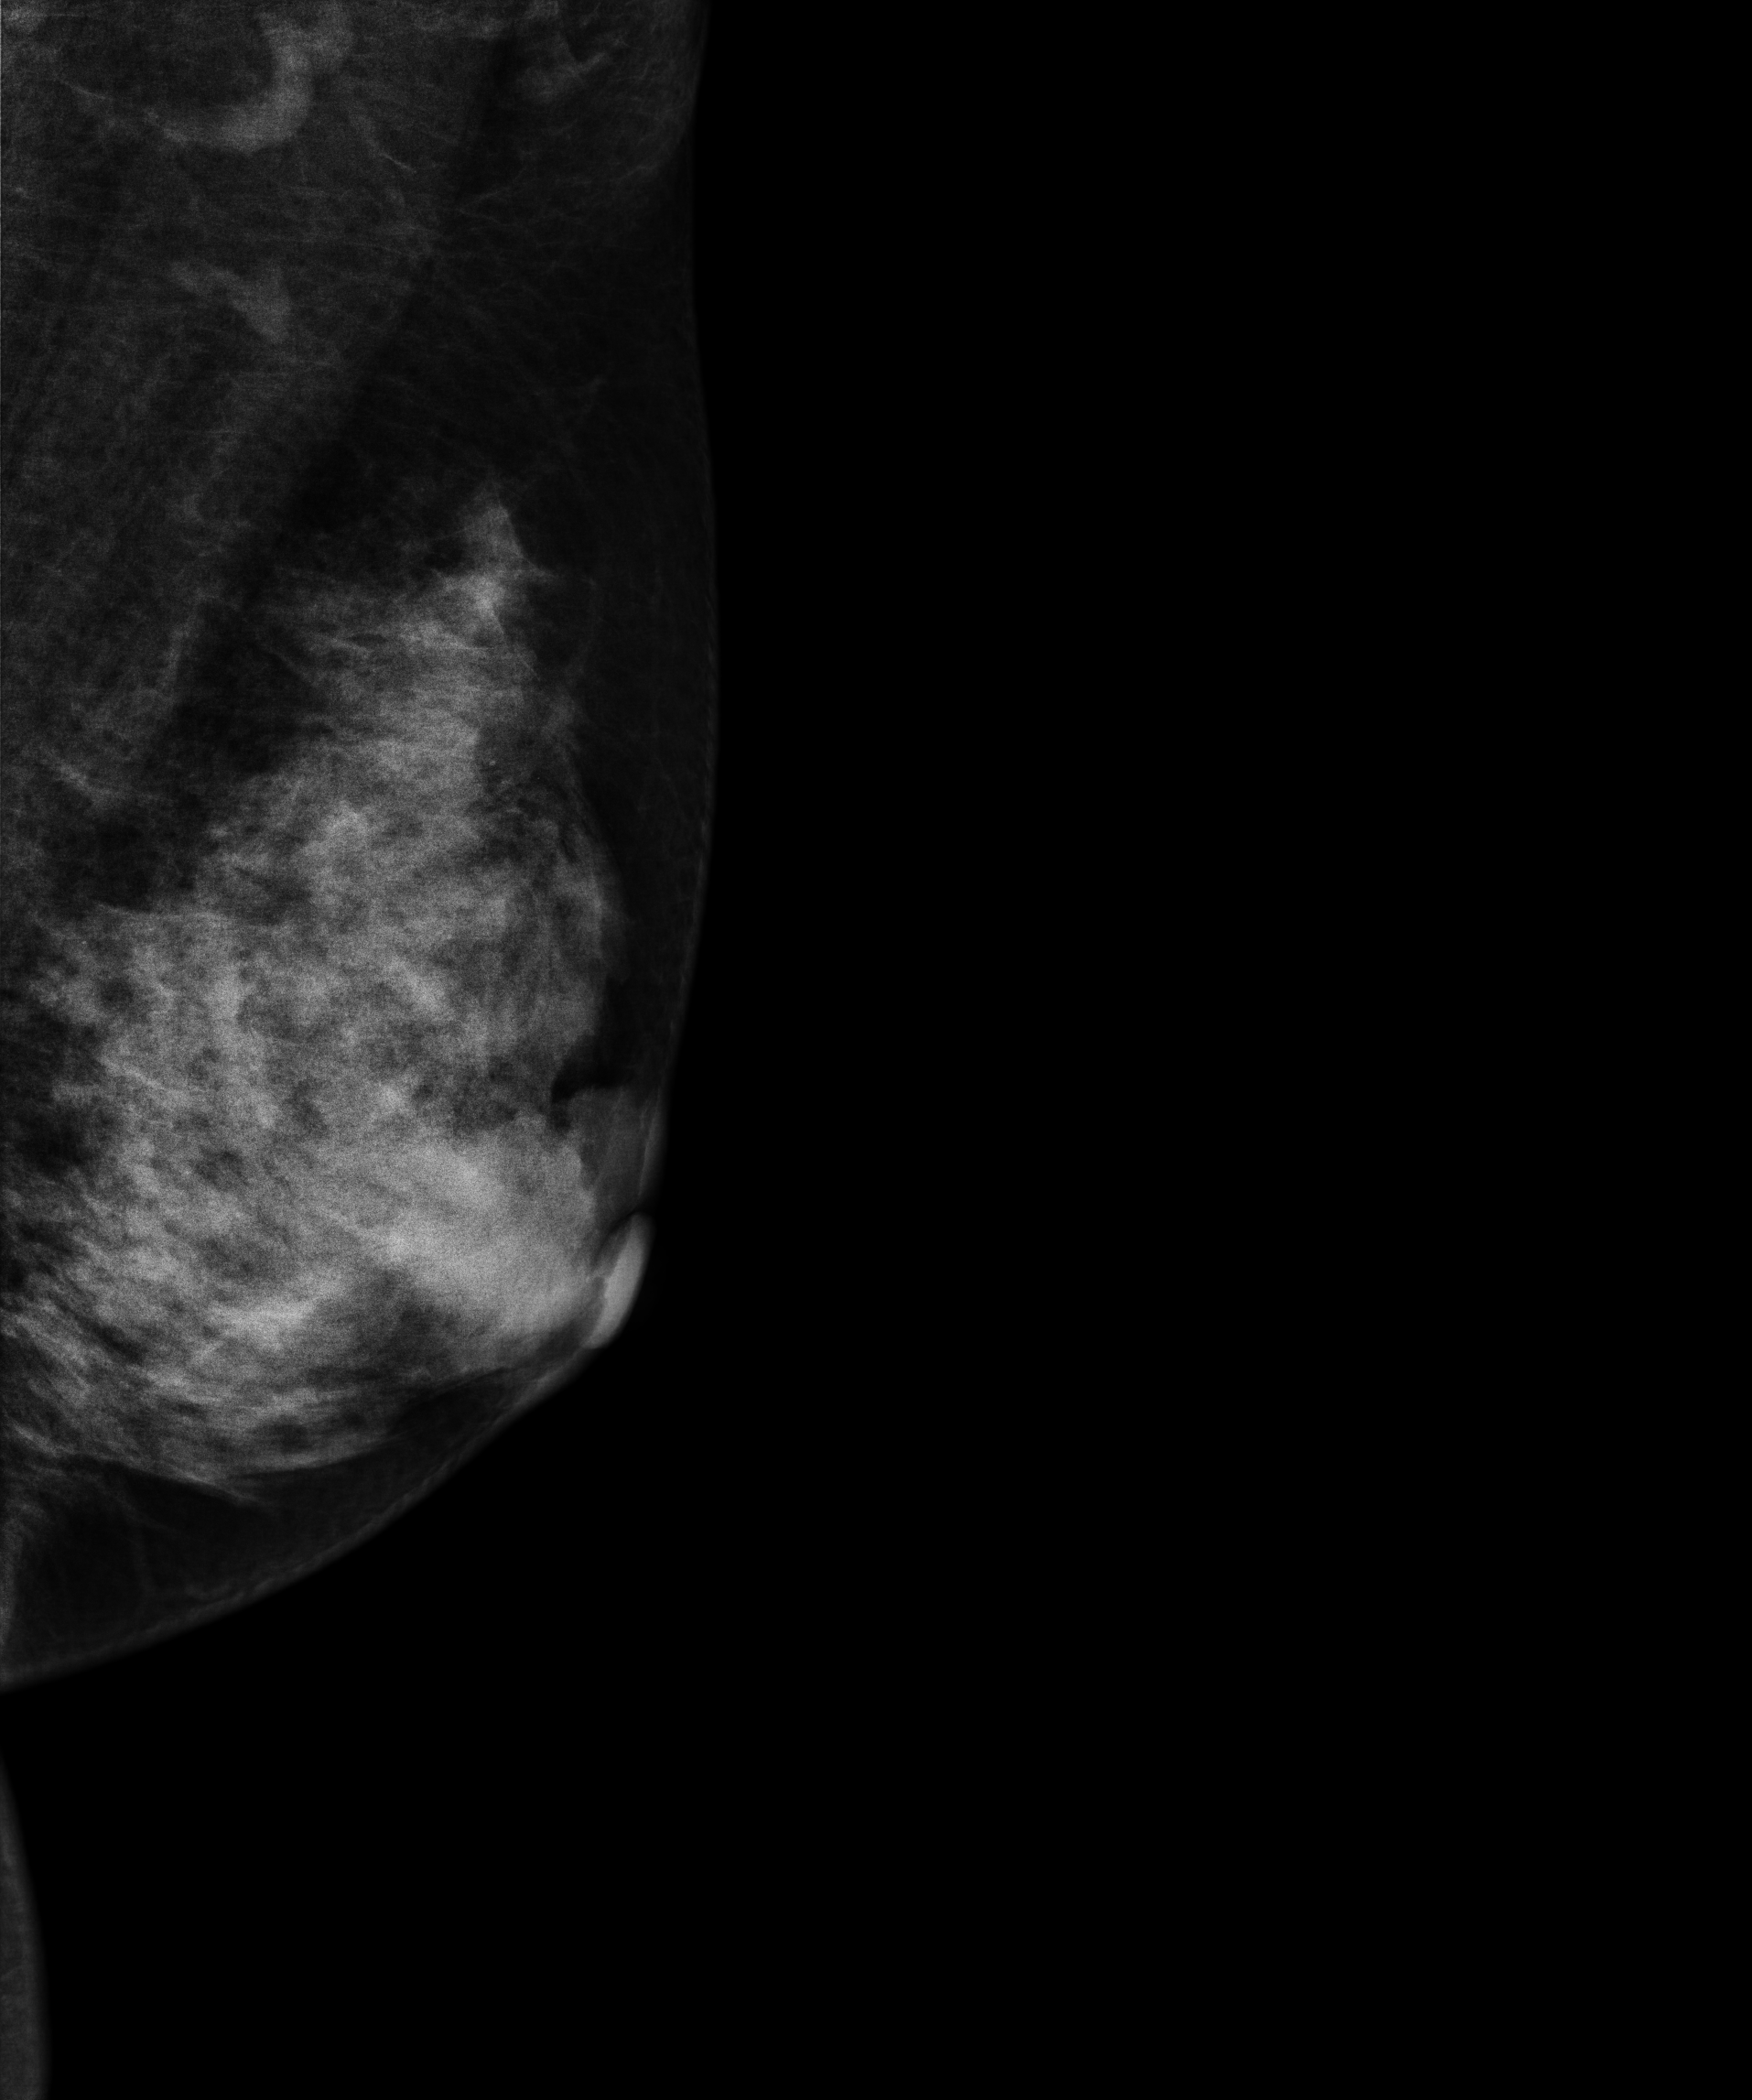
MLO mammogram of the left breast. 37-year-old patient.
This breast has a mass, biopsy-confirmed malignant. Molecular subtype: luminal B.